Cranio-caudal mammogram of the left breast. 39-year-old patient.
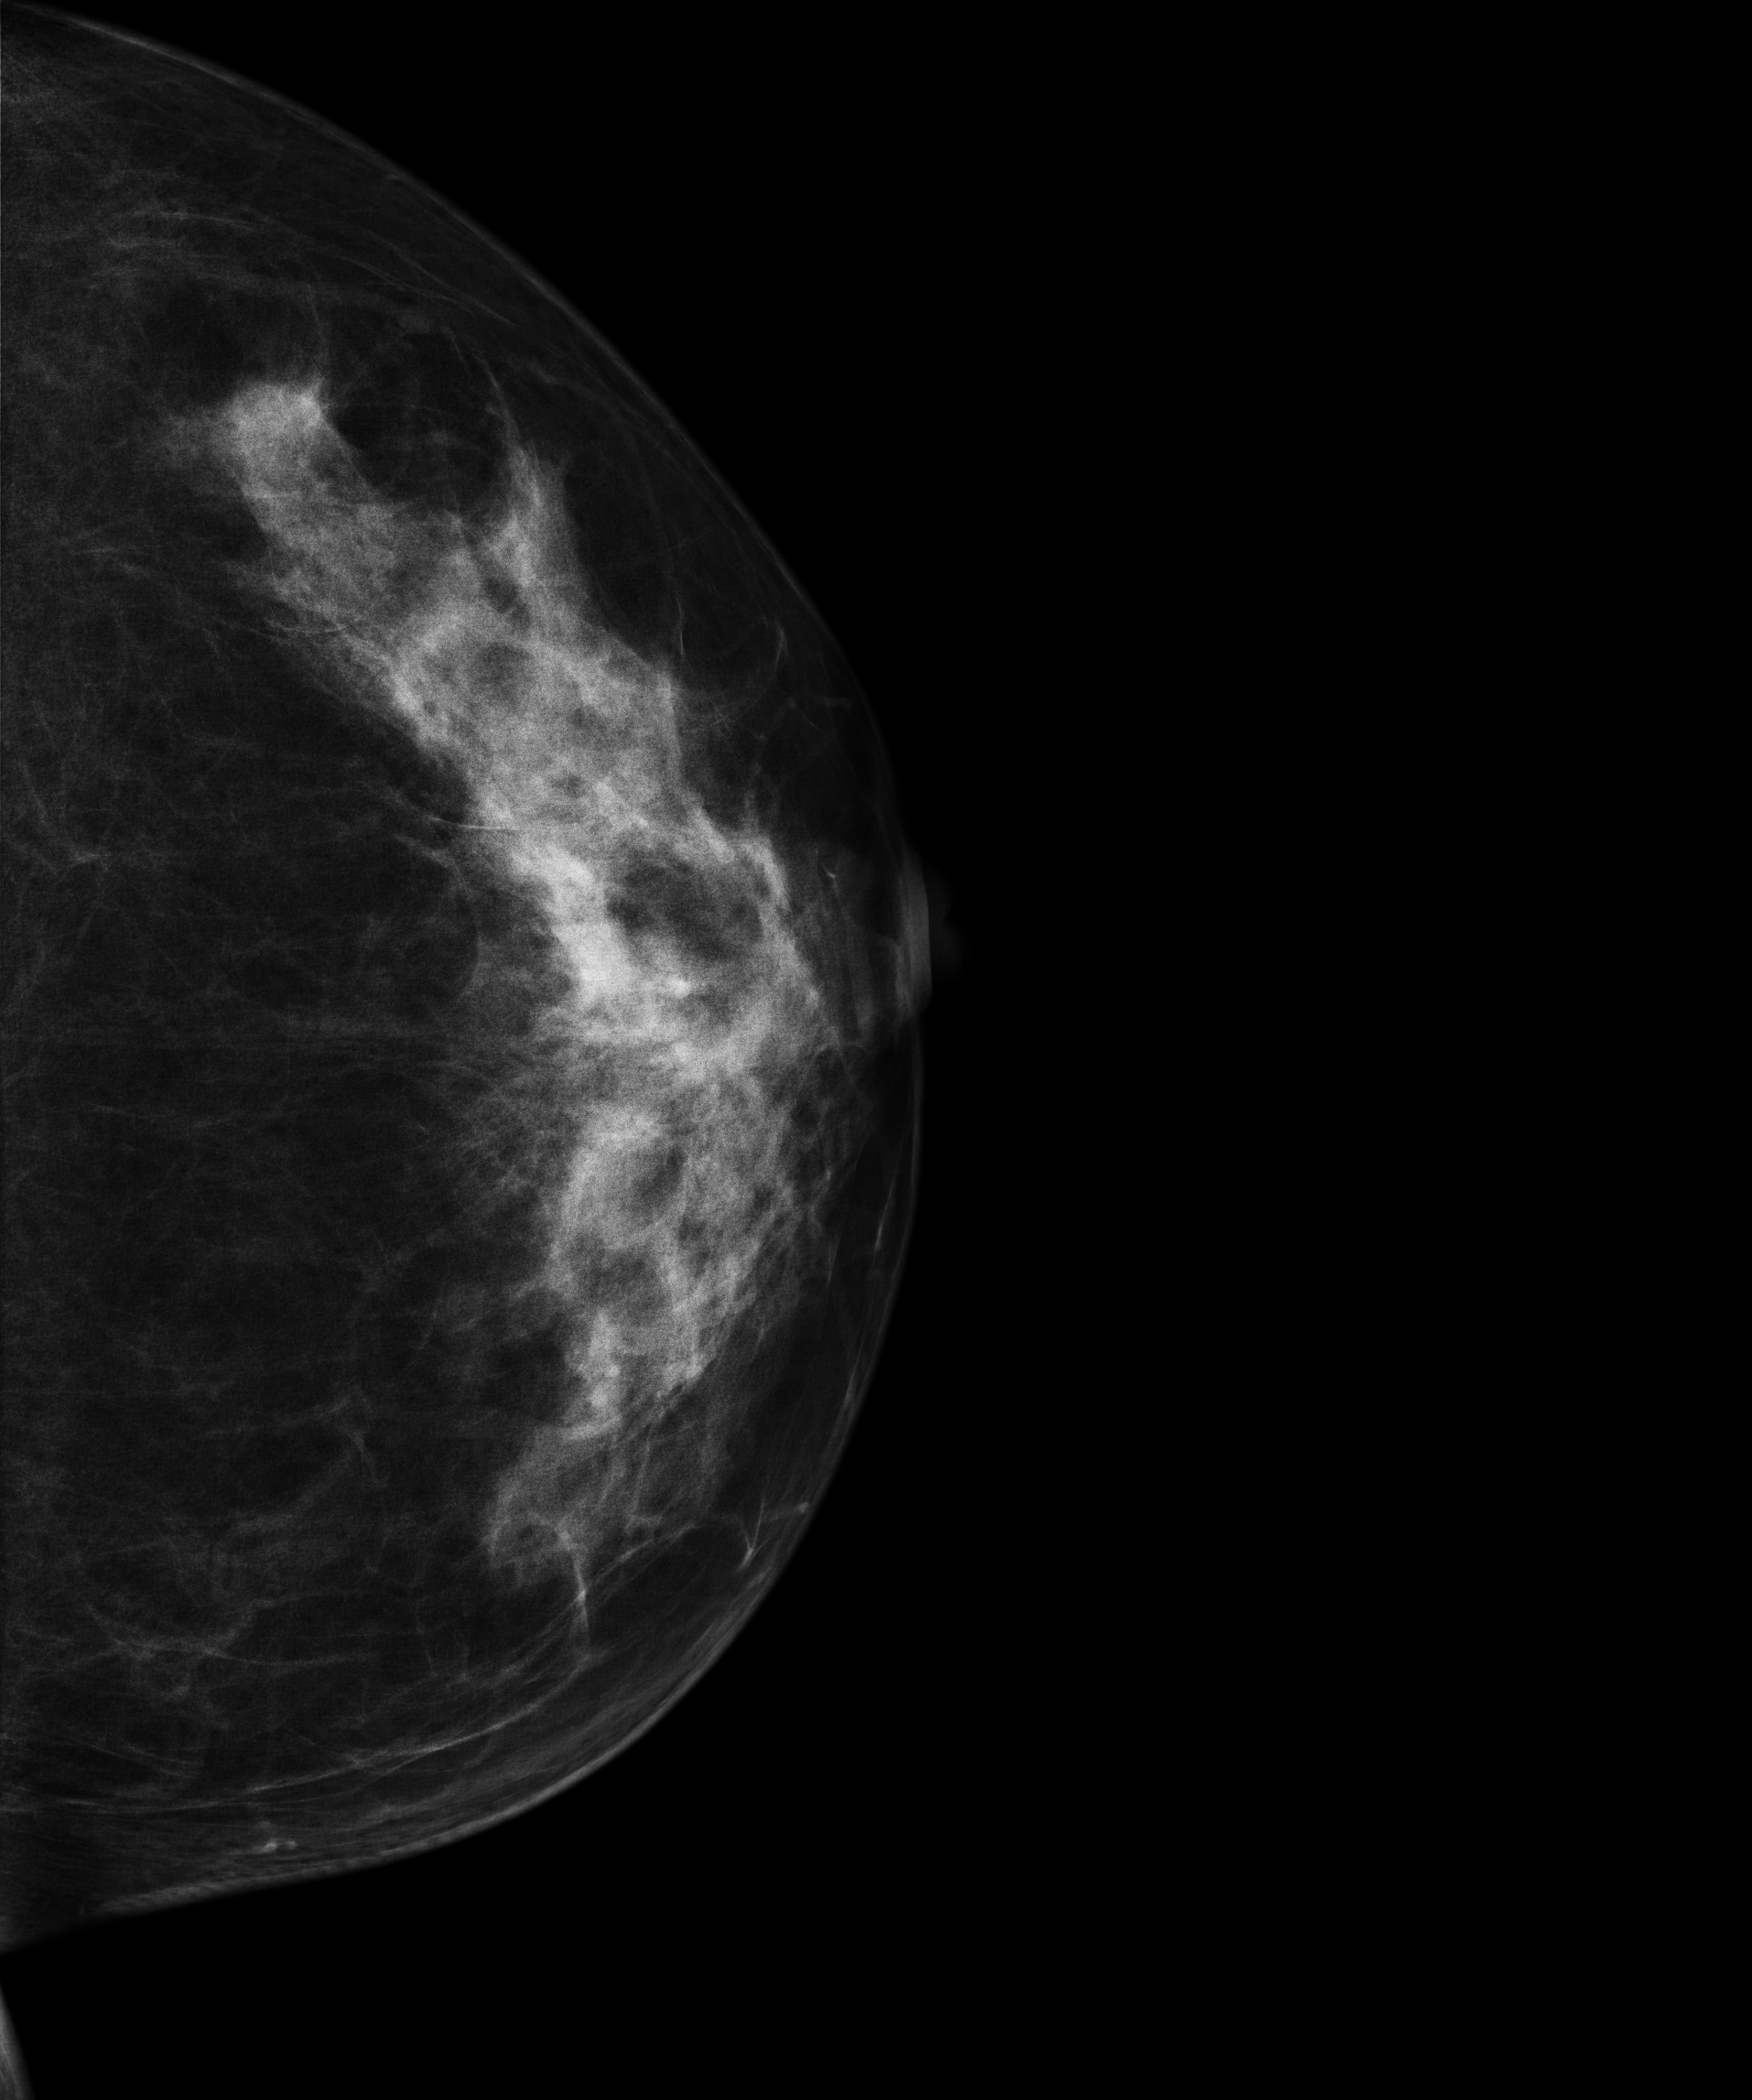
Contralateral breast — no documented abnormality on this side.